MLO mammogram of the right breast. Patient age 55.
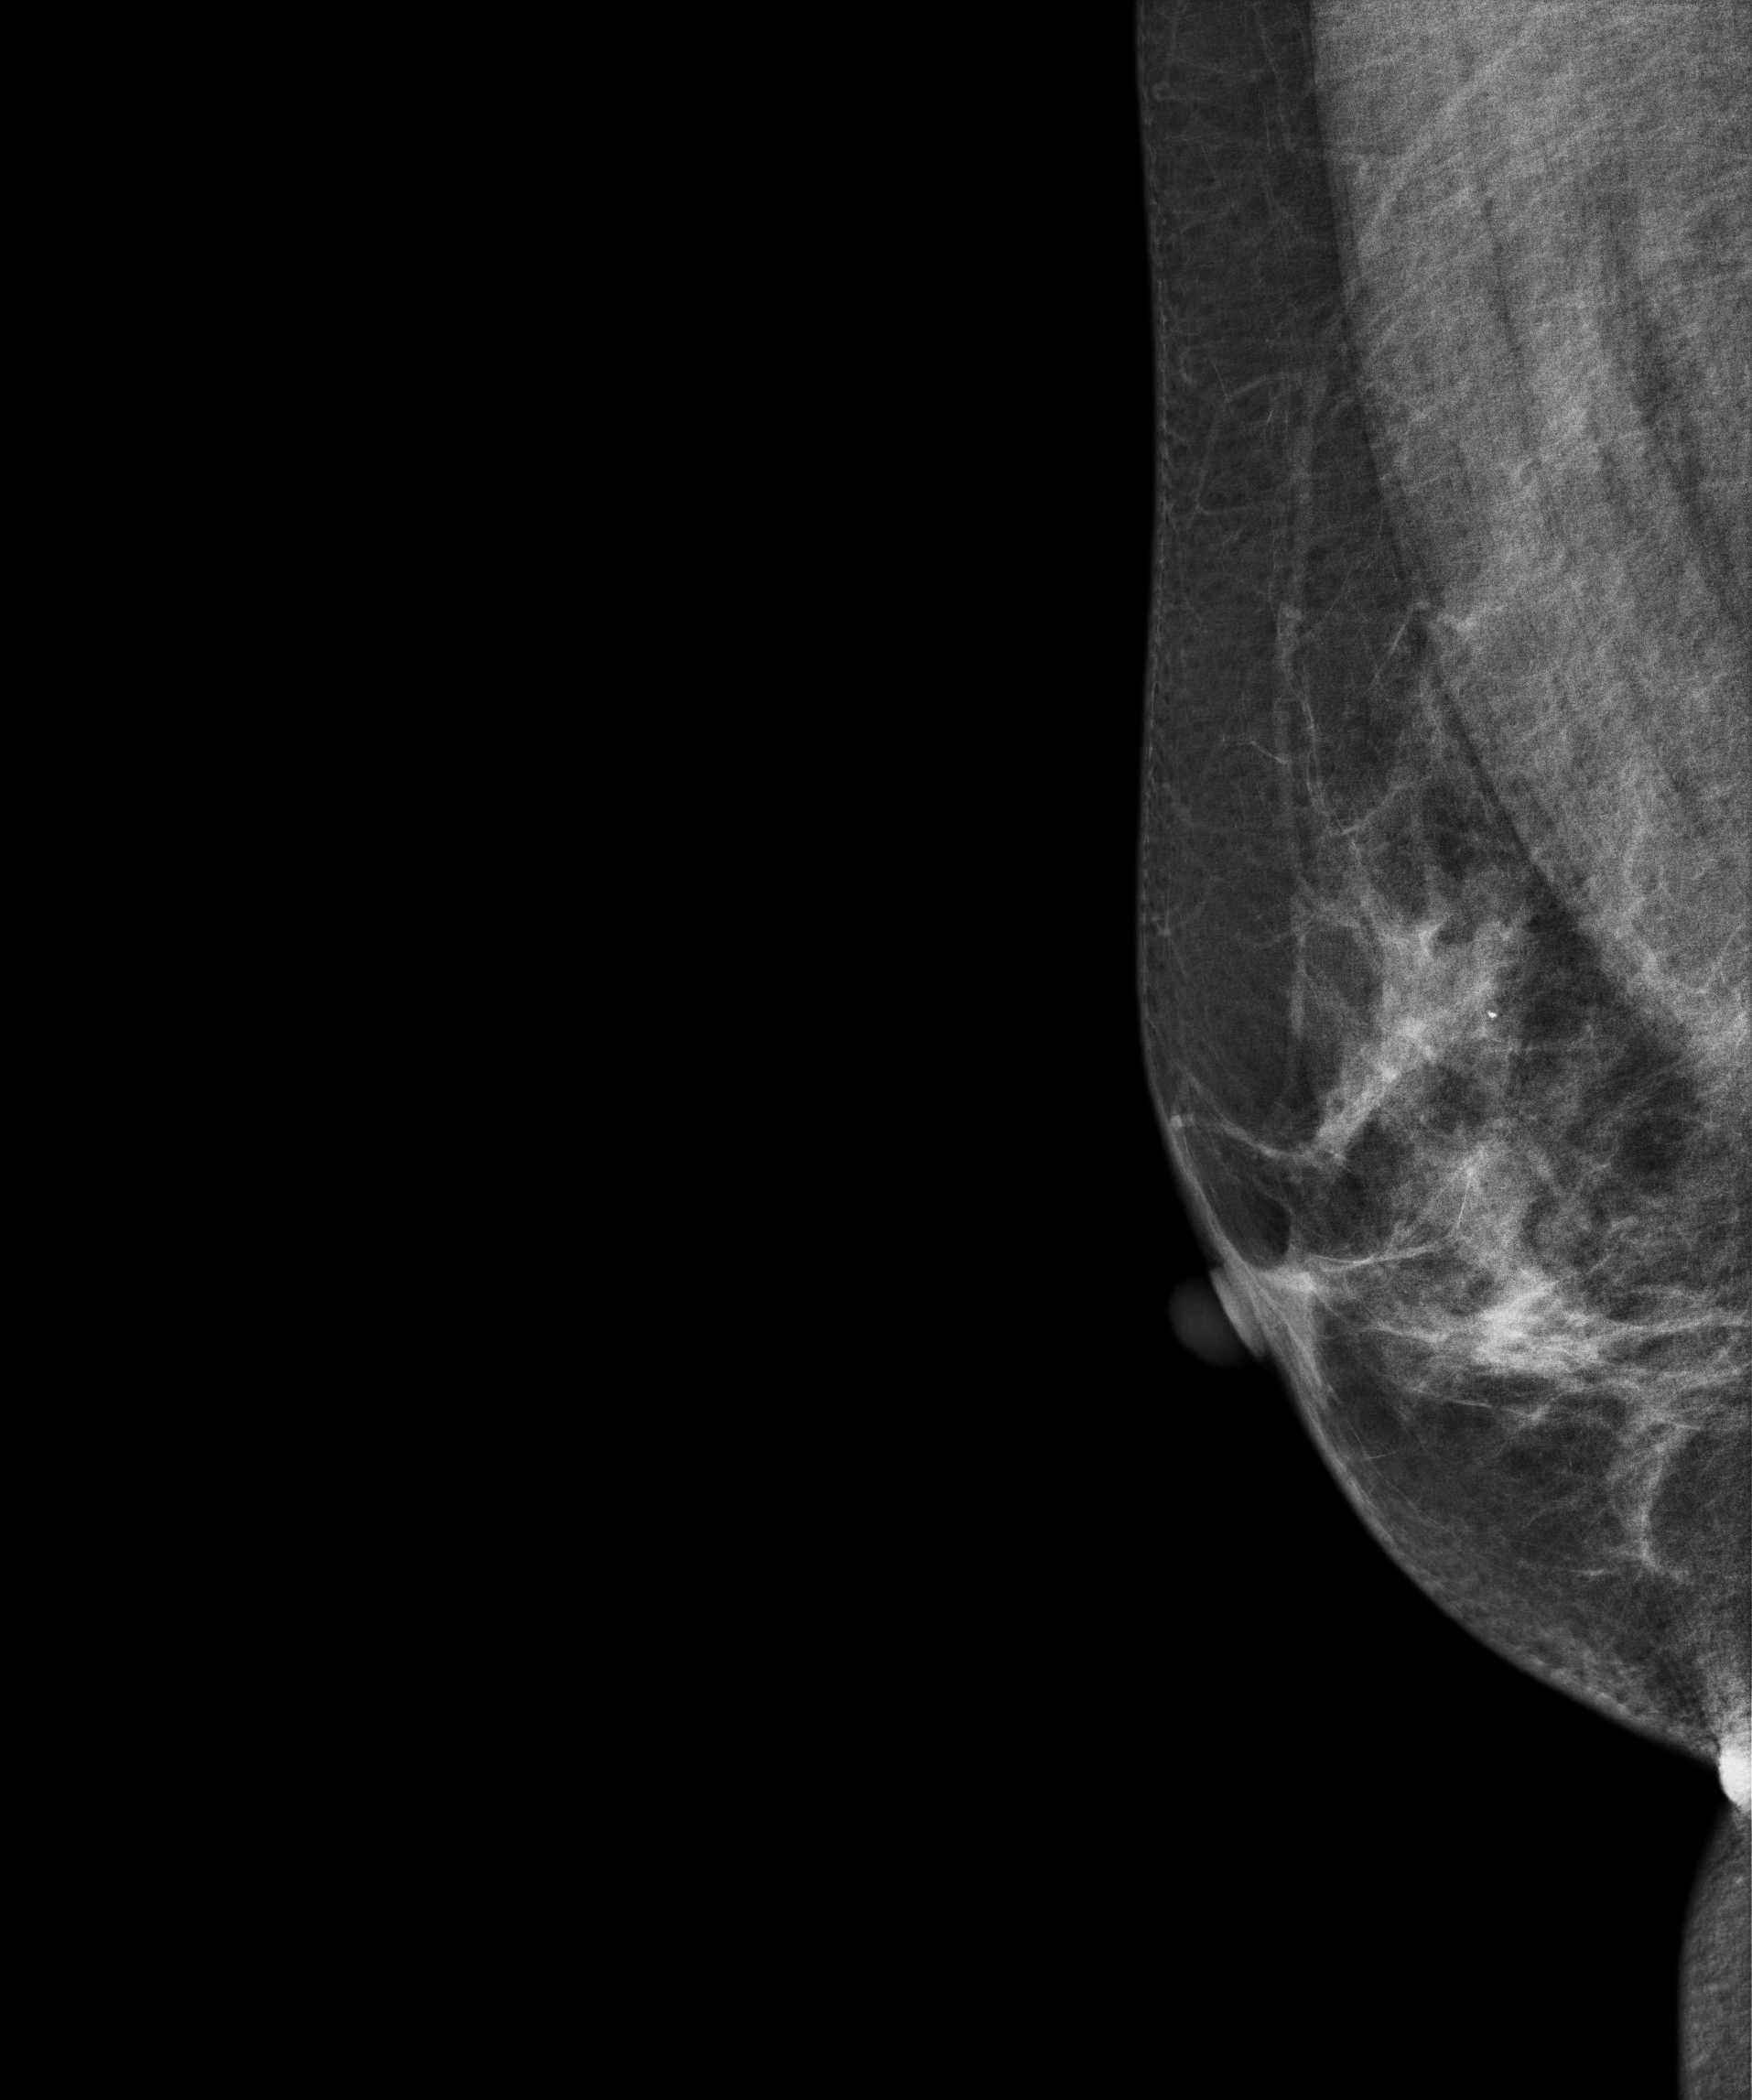
Contralateral breast — no documented abnormality on this side.